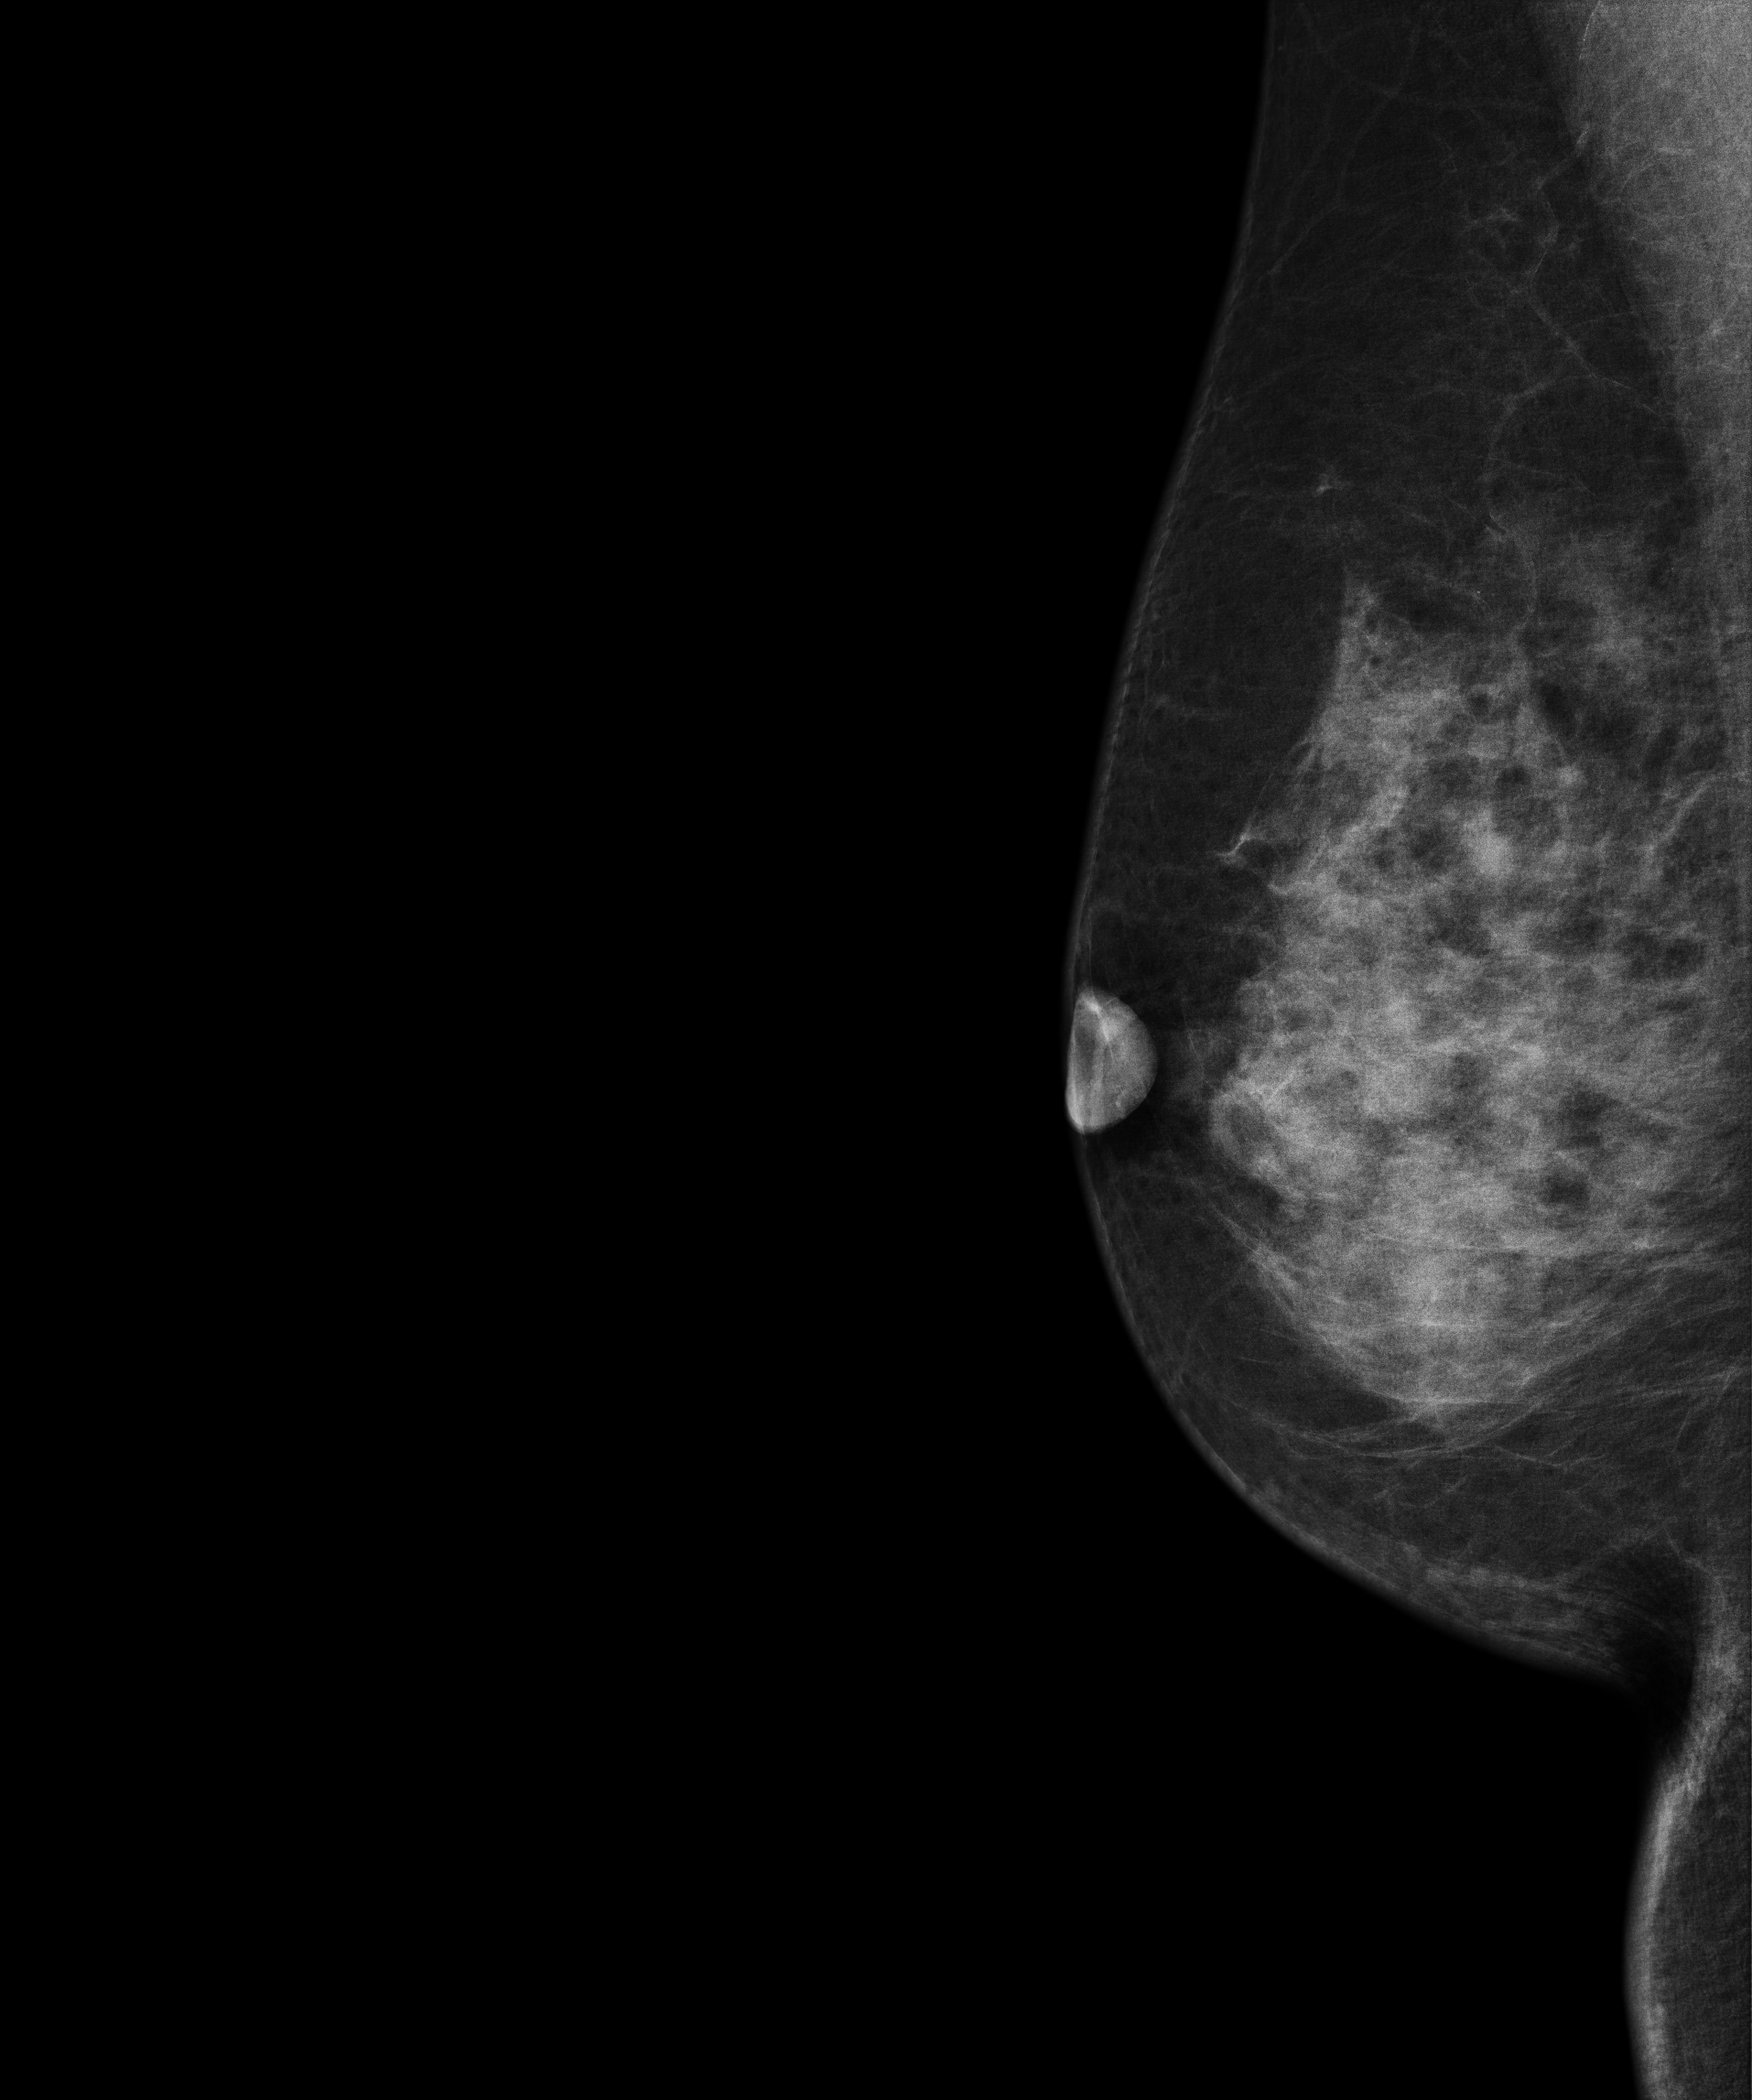
Mammogram, right breast, medio-lateral oblique view. 77 y/o patient.
Contralateral breast — no documented abnormality on this side.